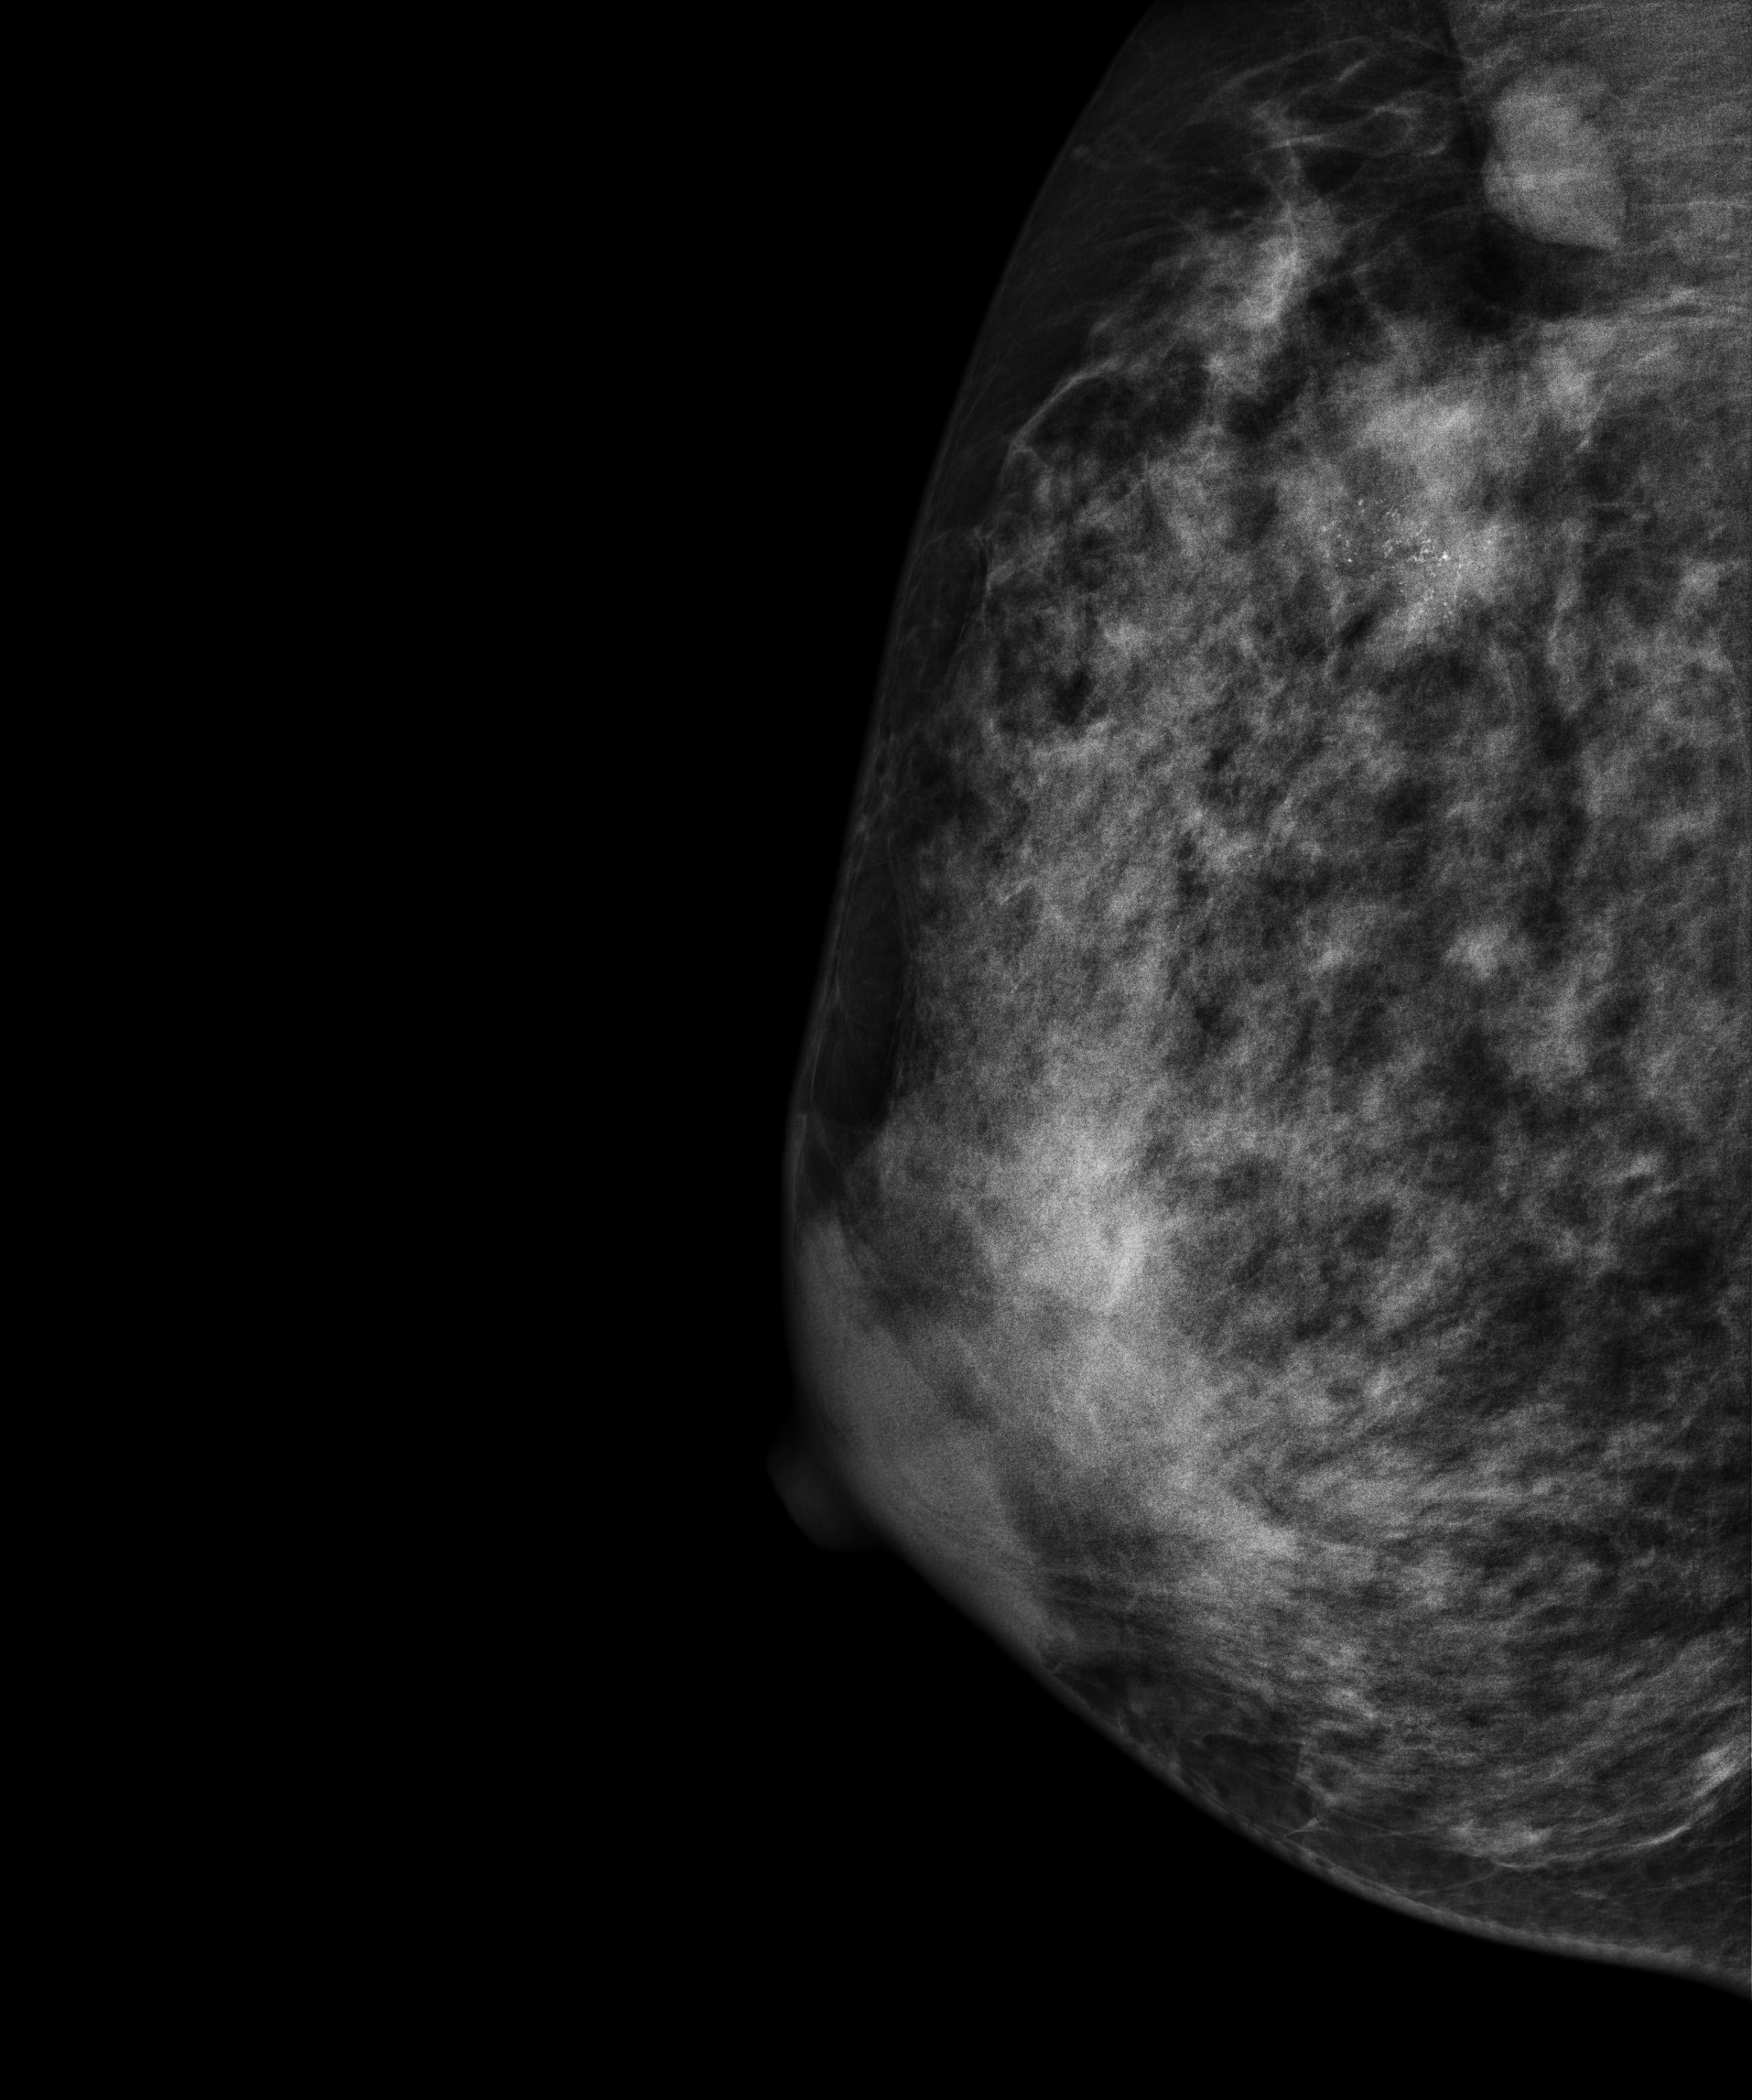
MLO mammogram of the right breast. Patient age 39.
This breast has a mass and calcifications, biopsy-proven malignant. Molecular subtype: HER2-enriched.